Digital mammography. Left breast, MLO projection. Patient age 54.
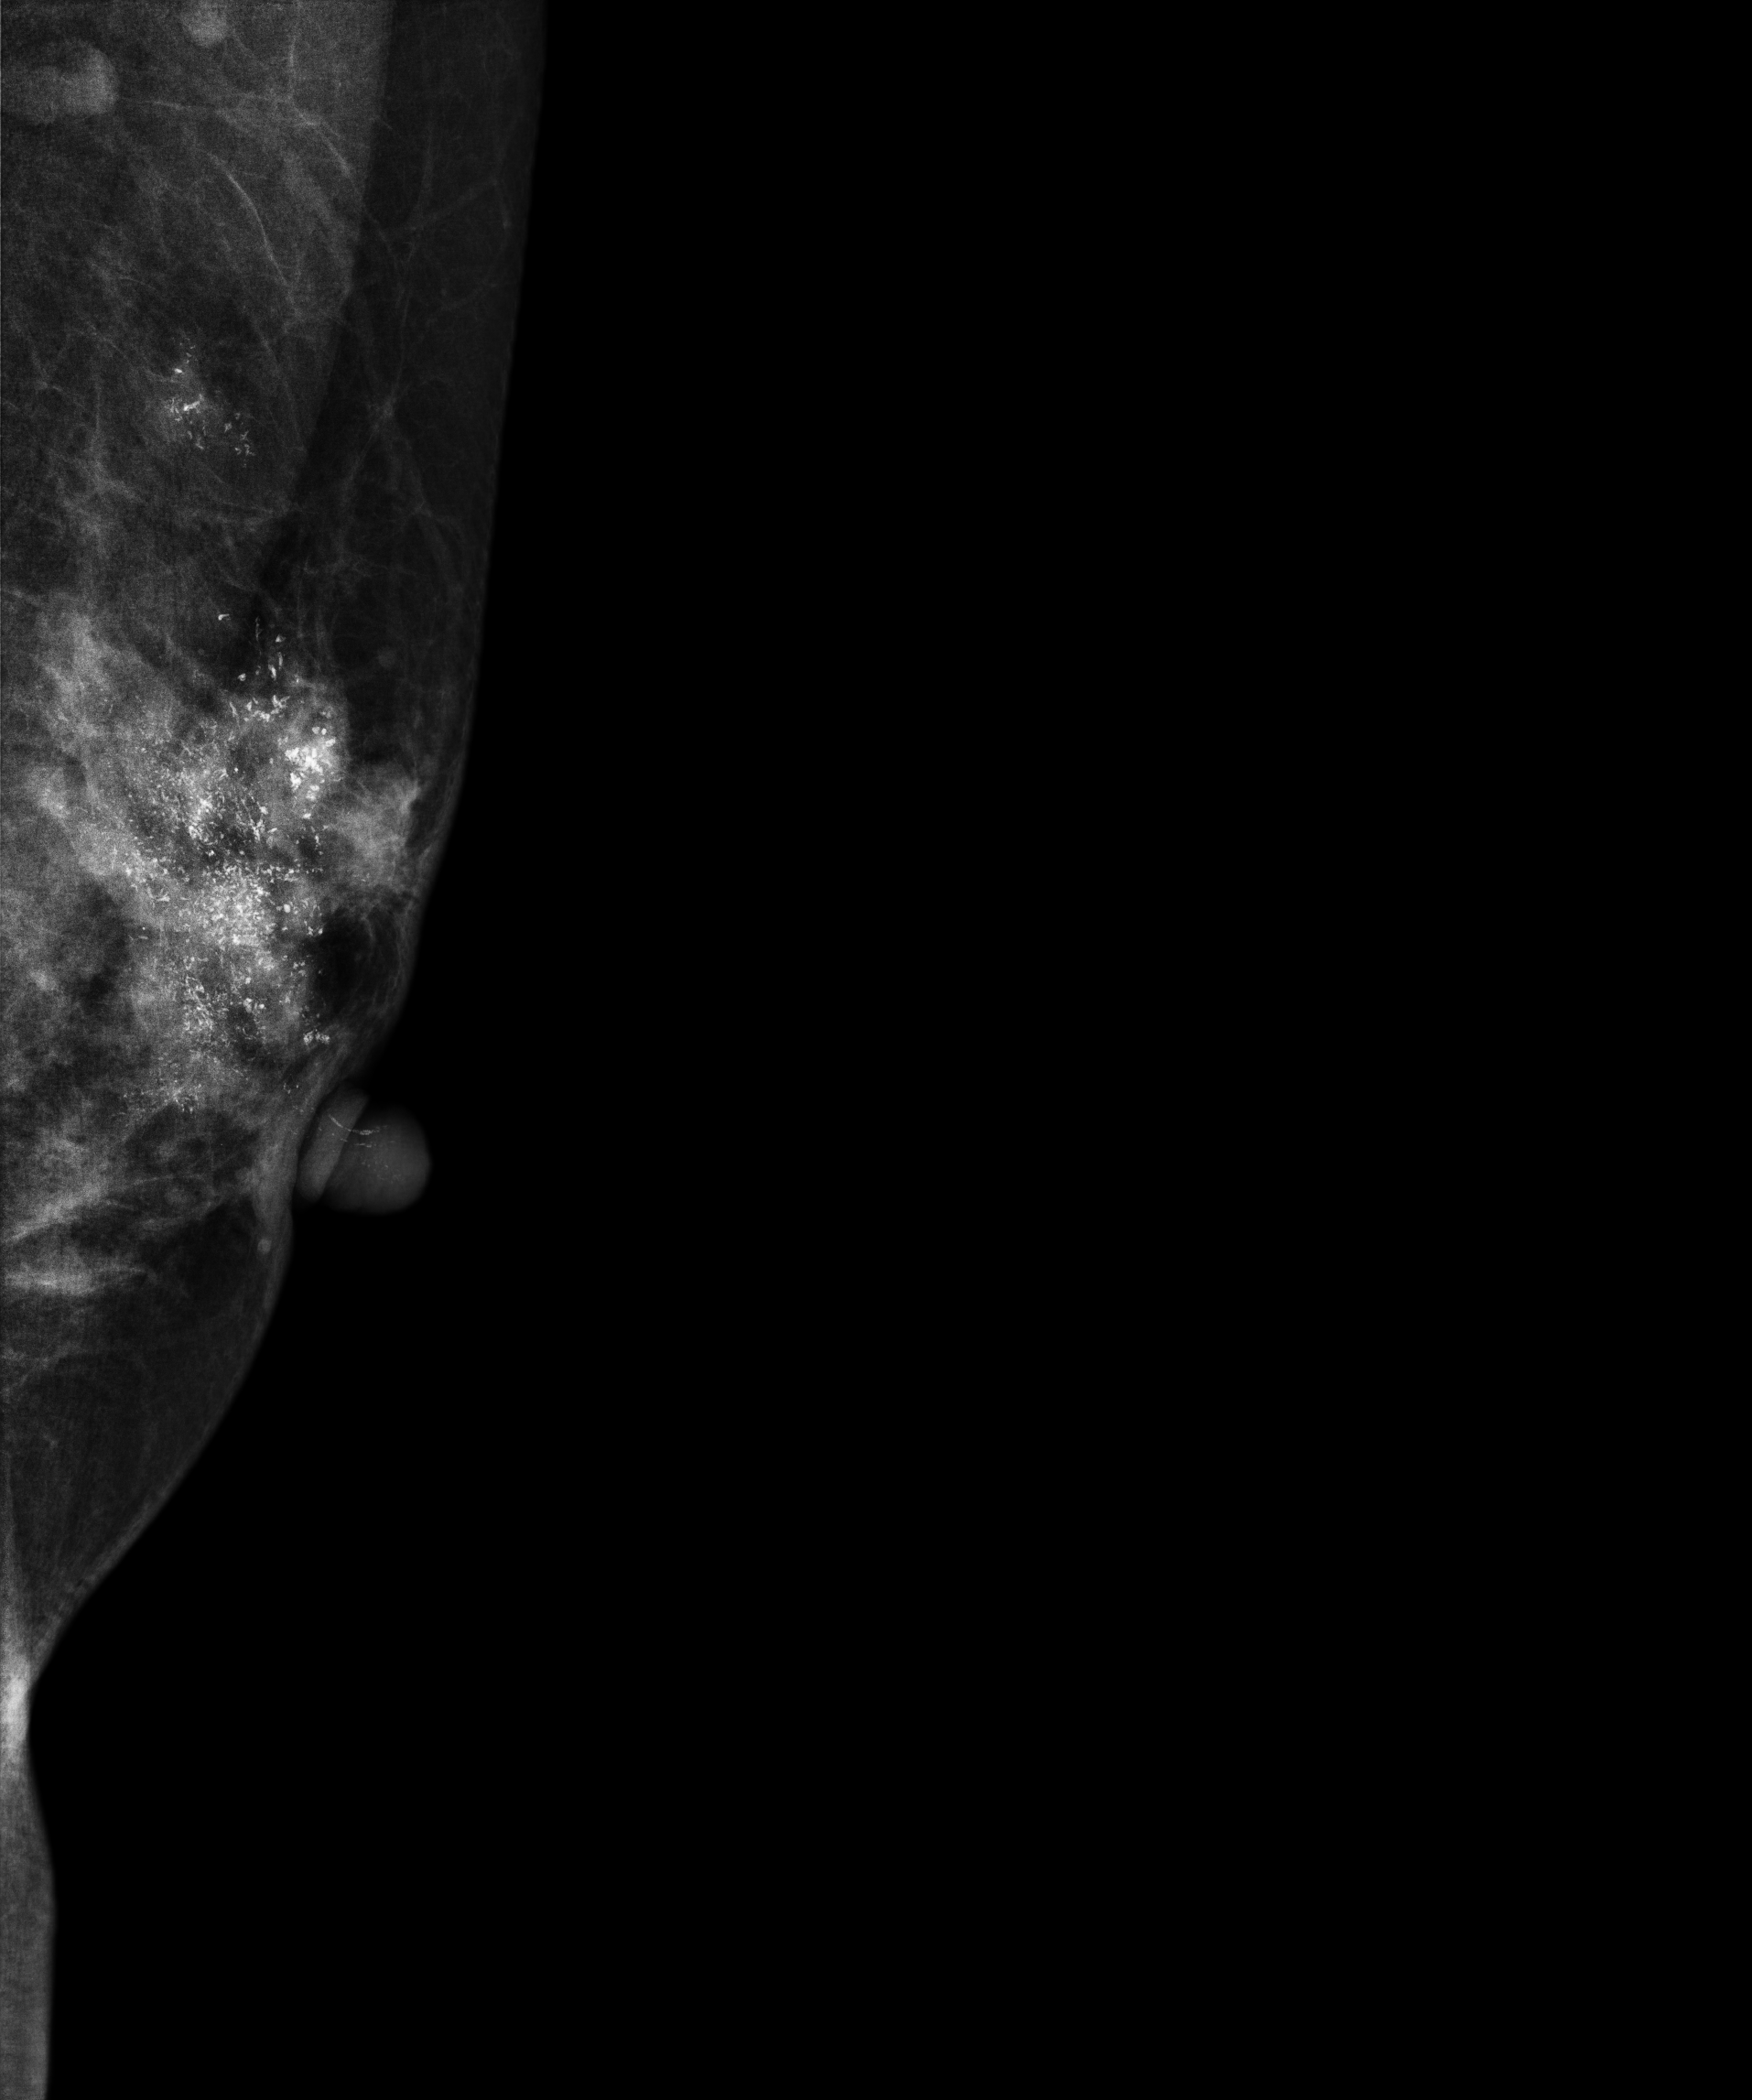
This breast has calcifications, biopsy-confirmed malignant. Molecular subtype: HER2-enriched.